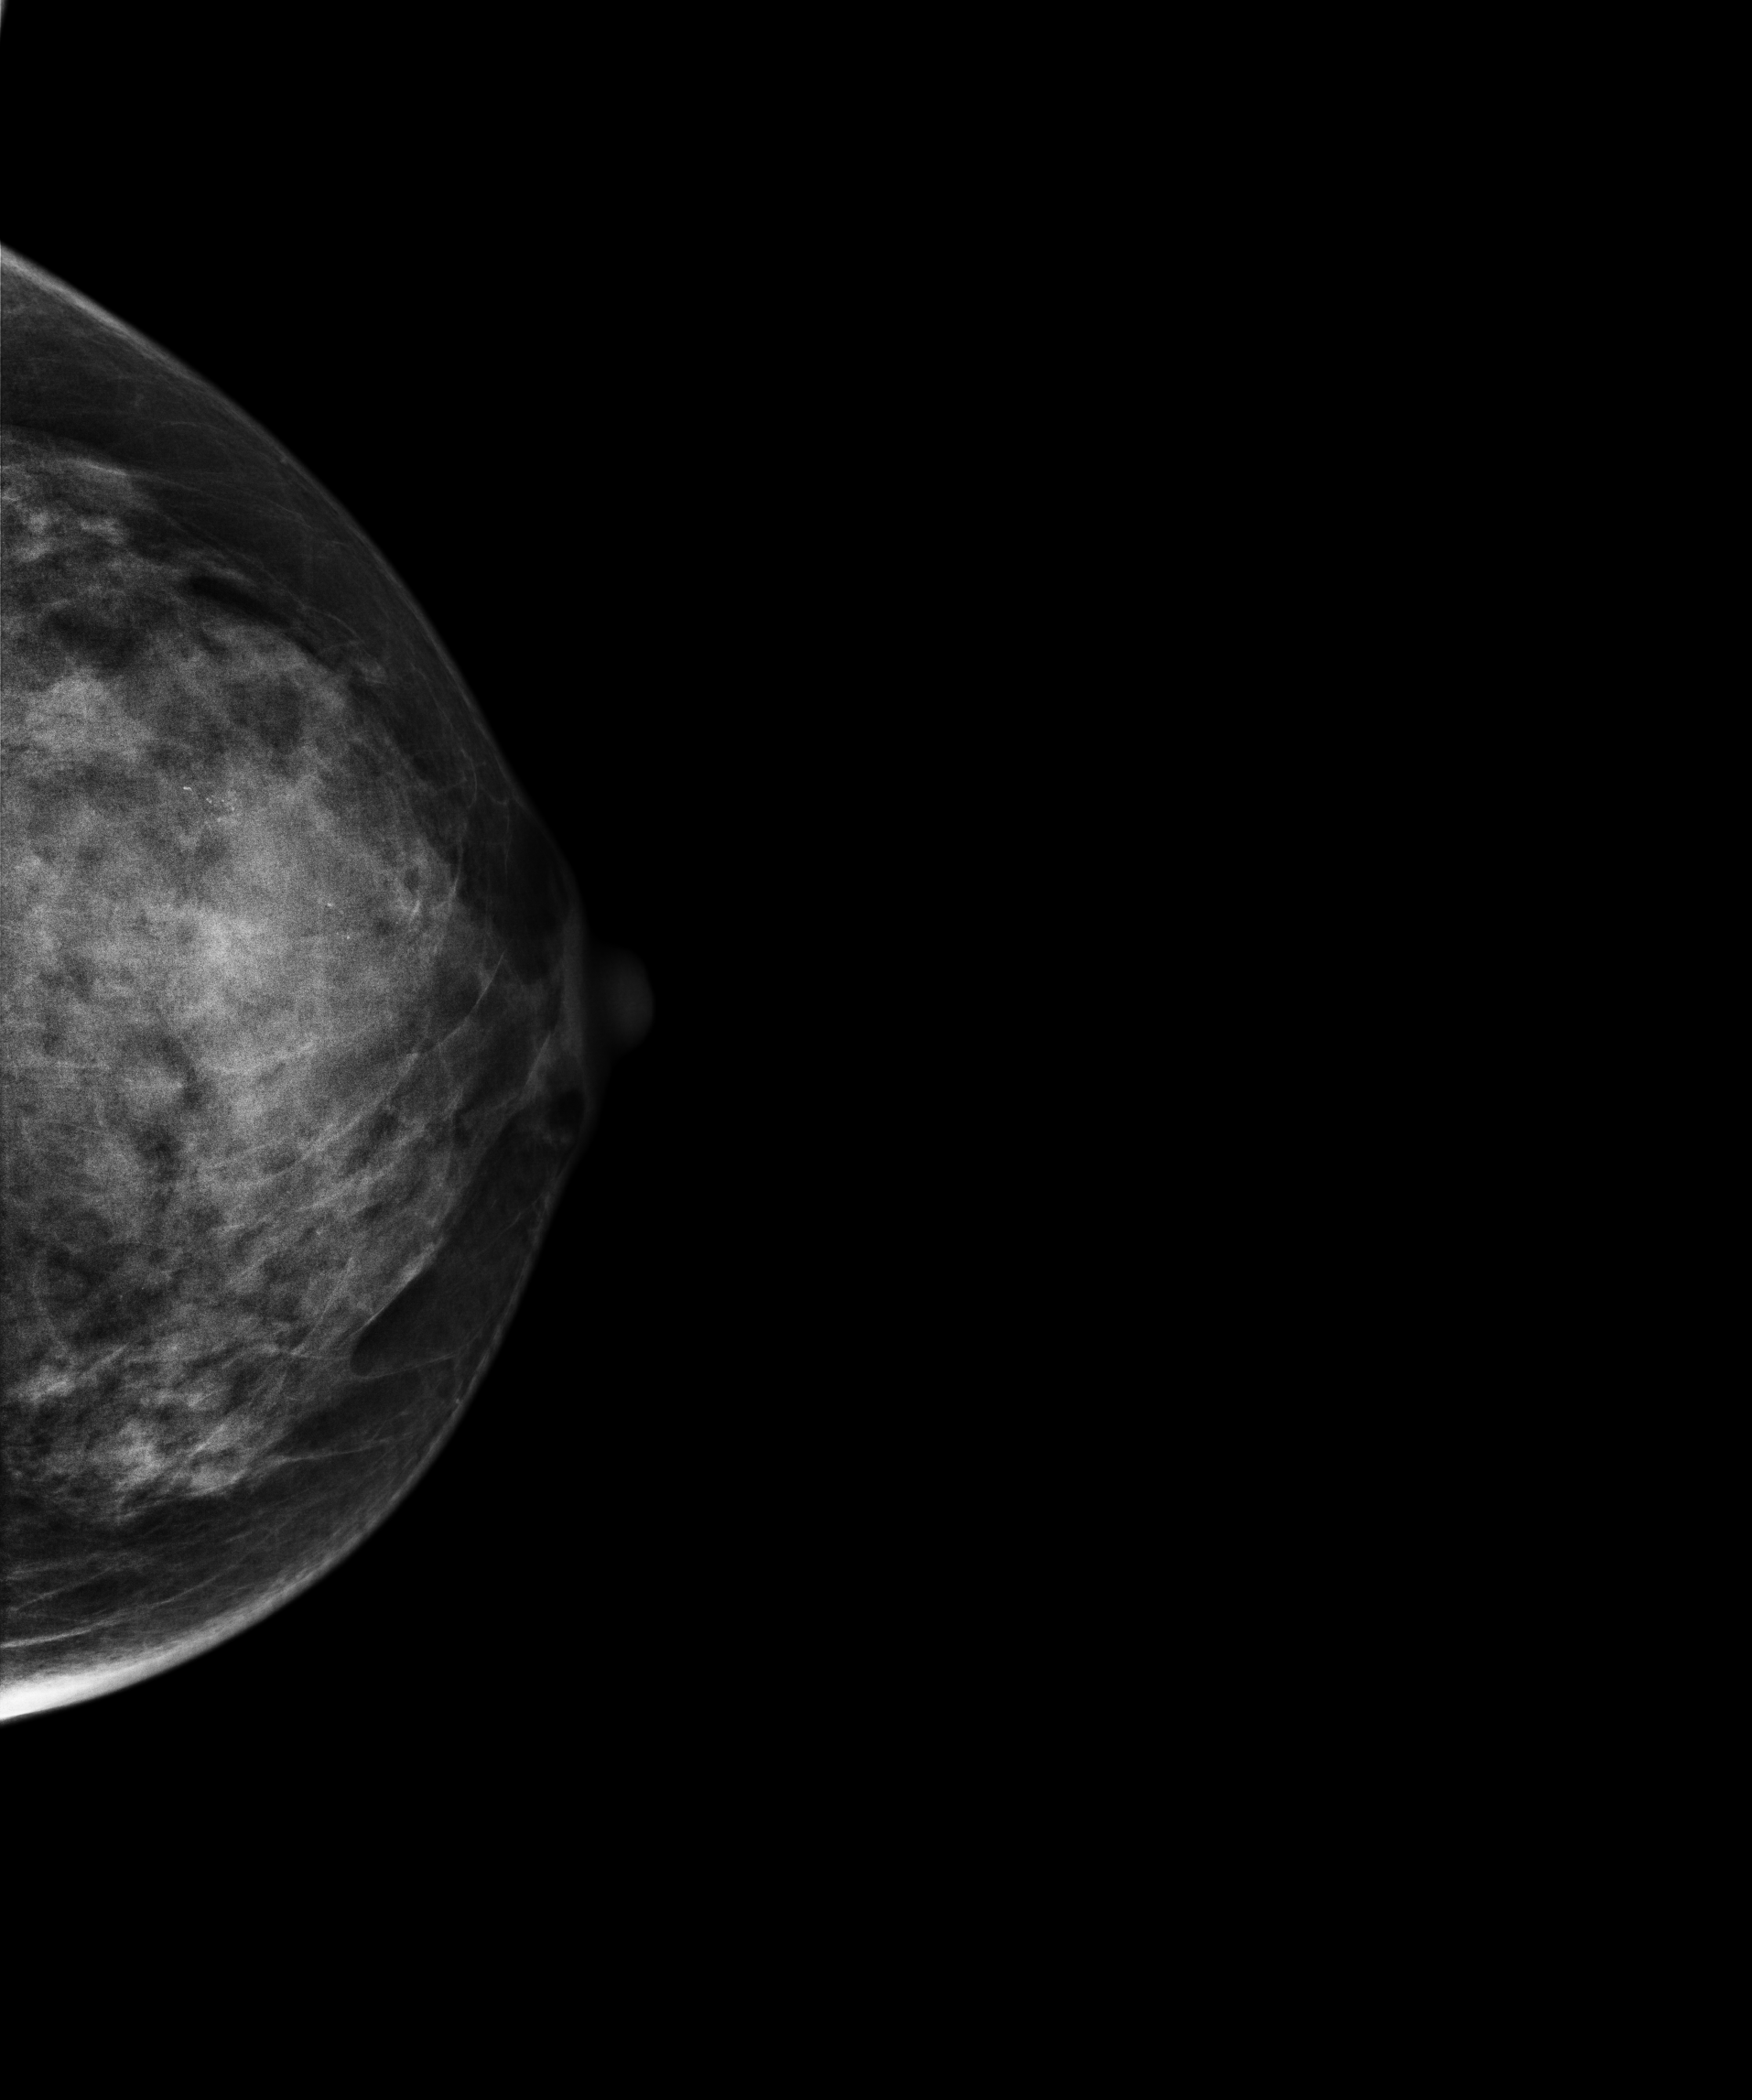
Cranio-caudal mammogram of the left breast. Patient age 46.
This breast has calcifications, histologically confirmed malignant. Molecular subtype: HER2-enriched.